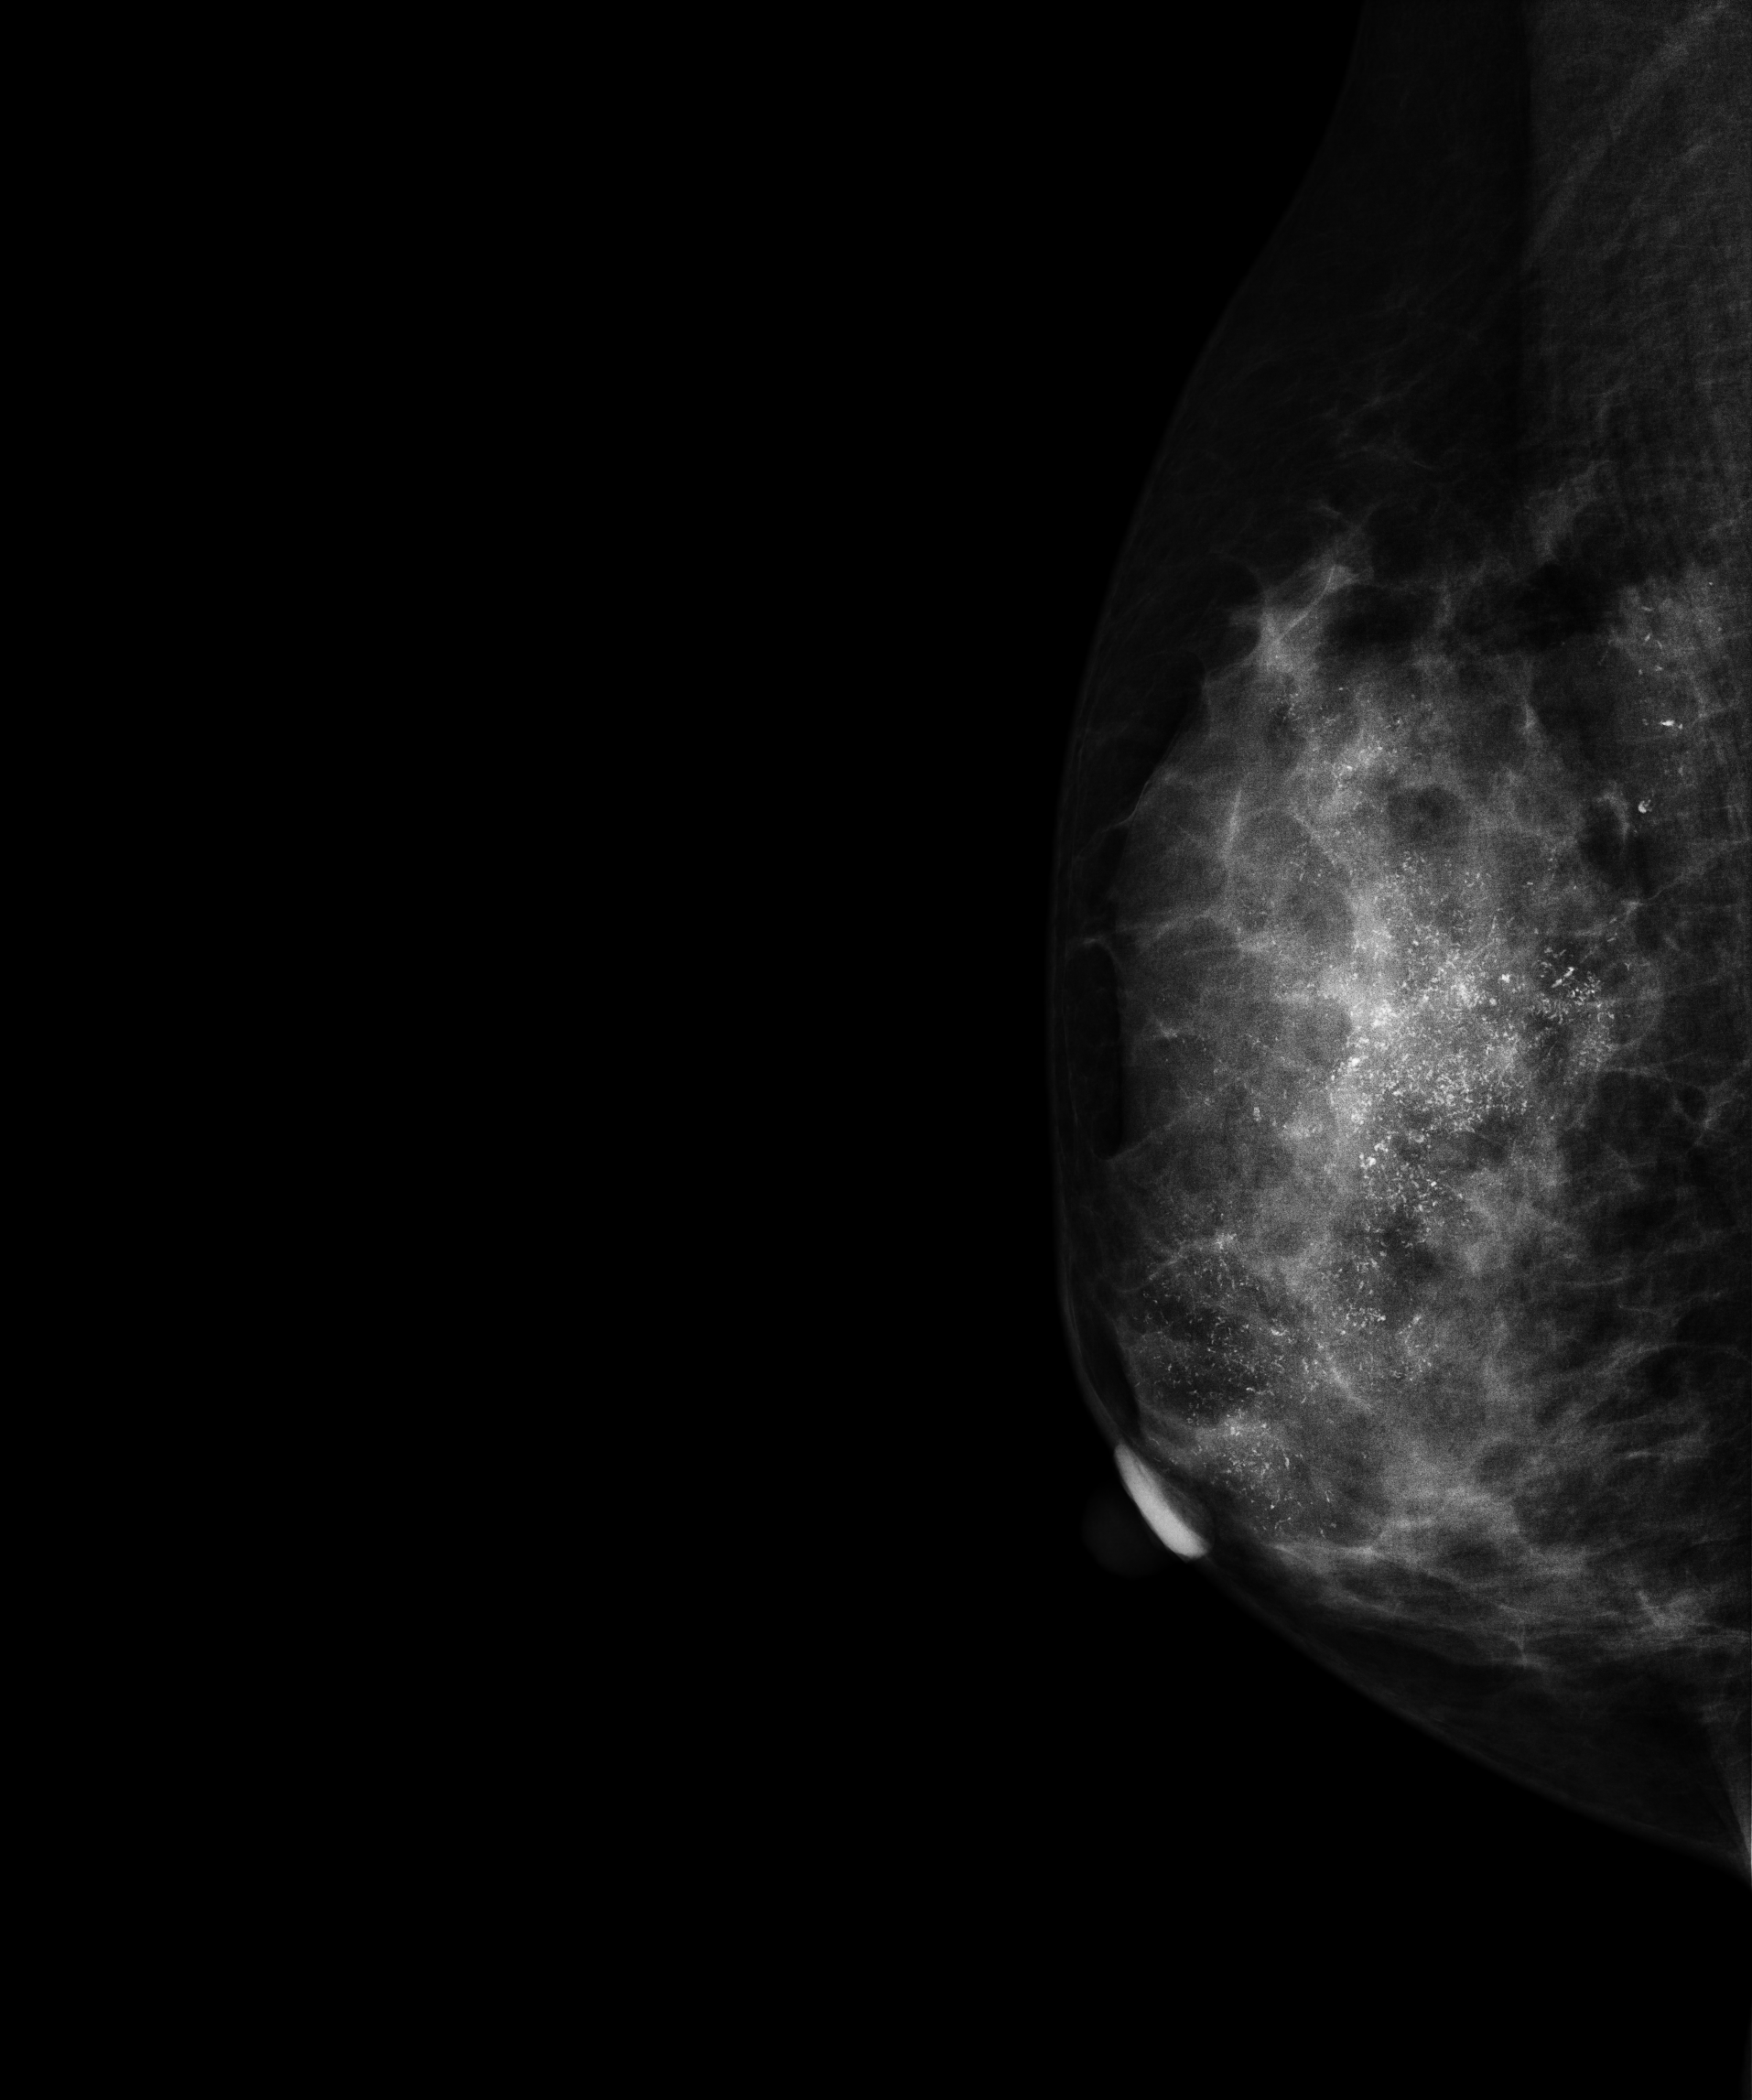
Right-breast mammogram, MLO. 44-year-old patient.
This breast has calcifications, biopsy-proven malignant.